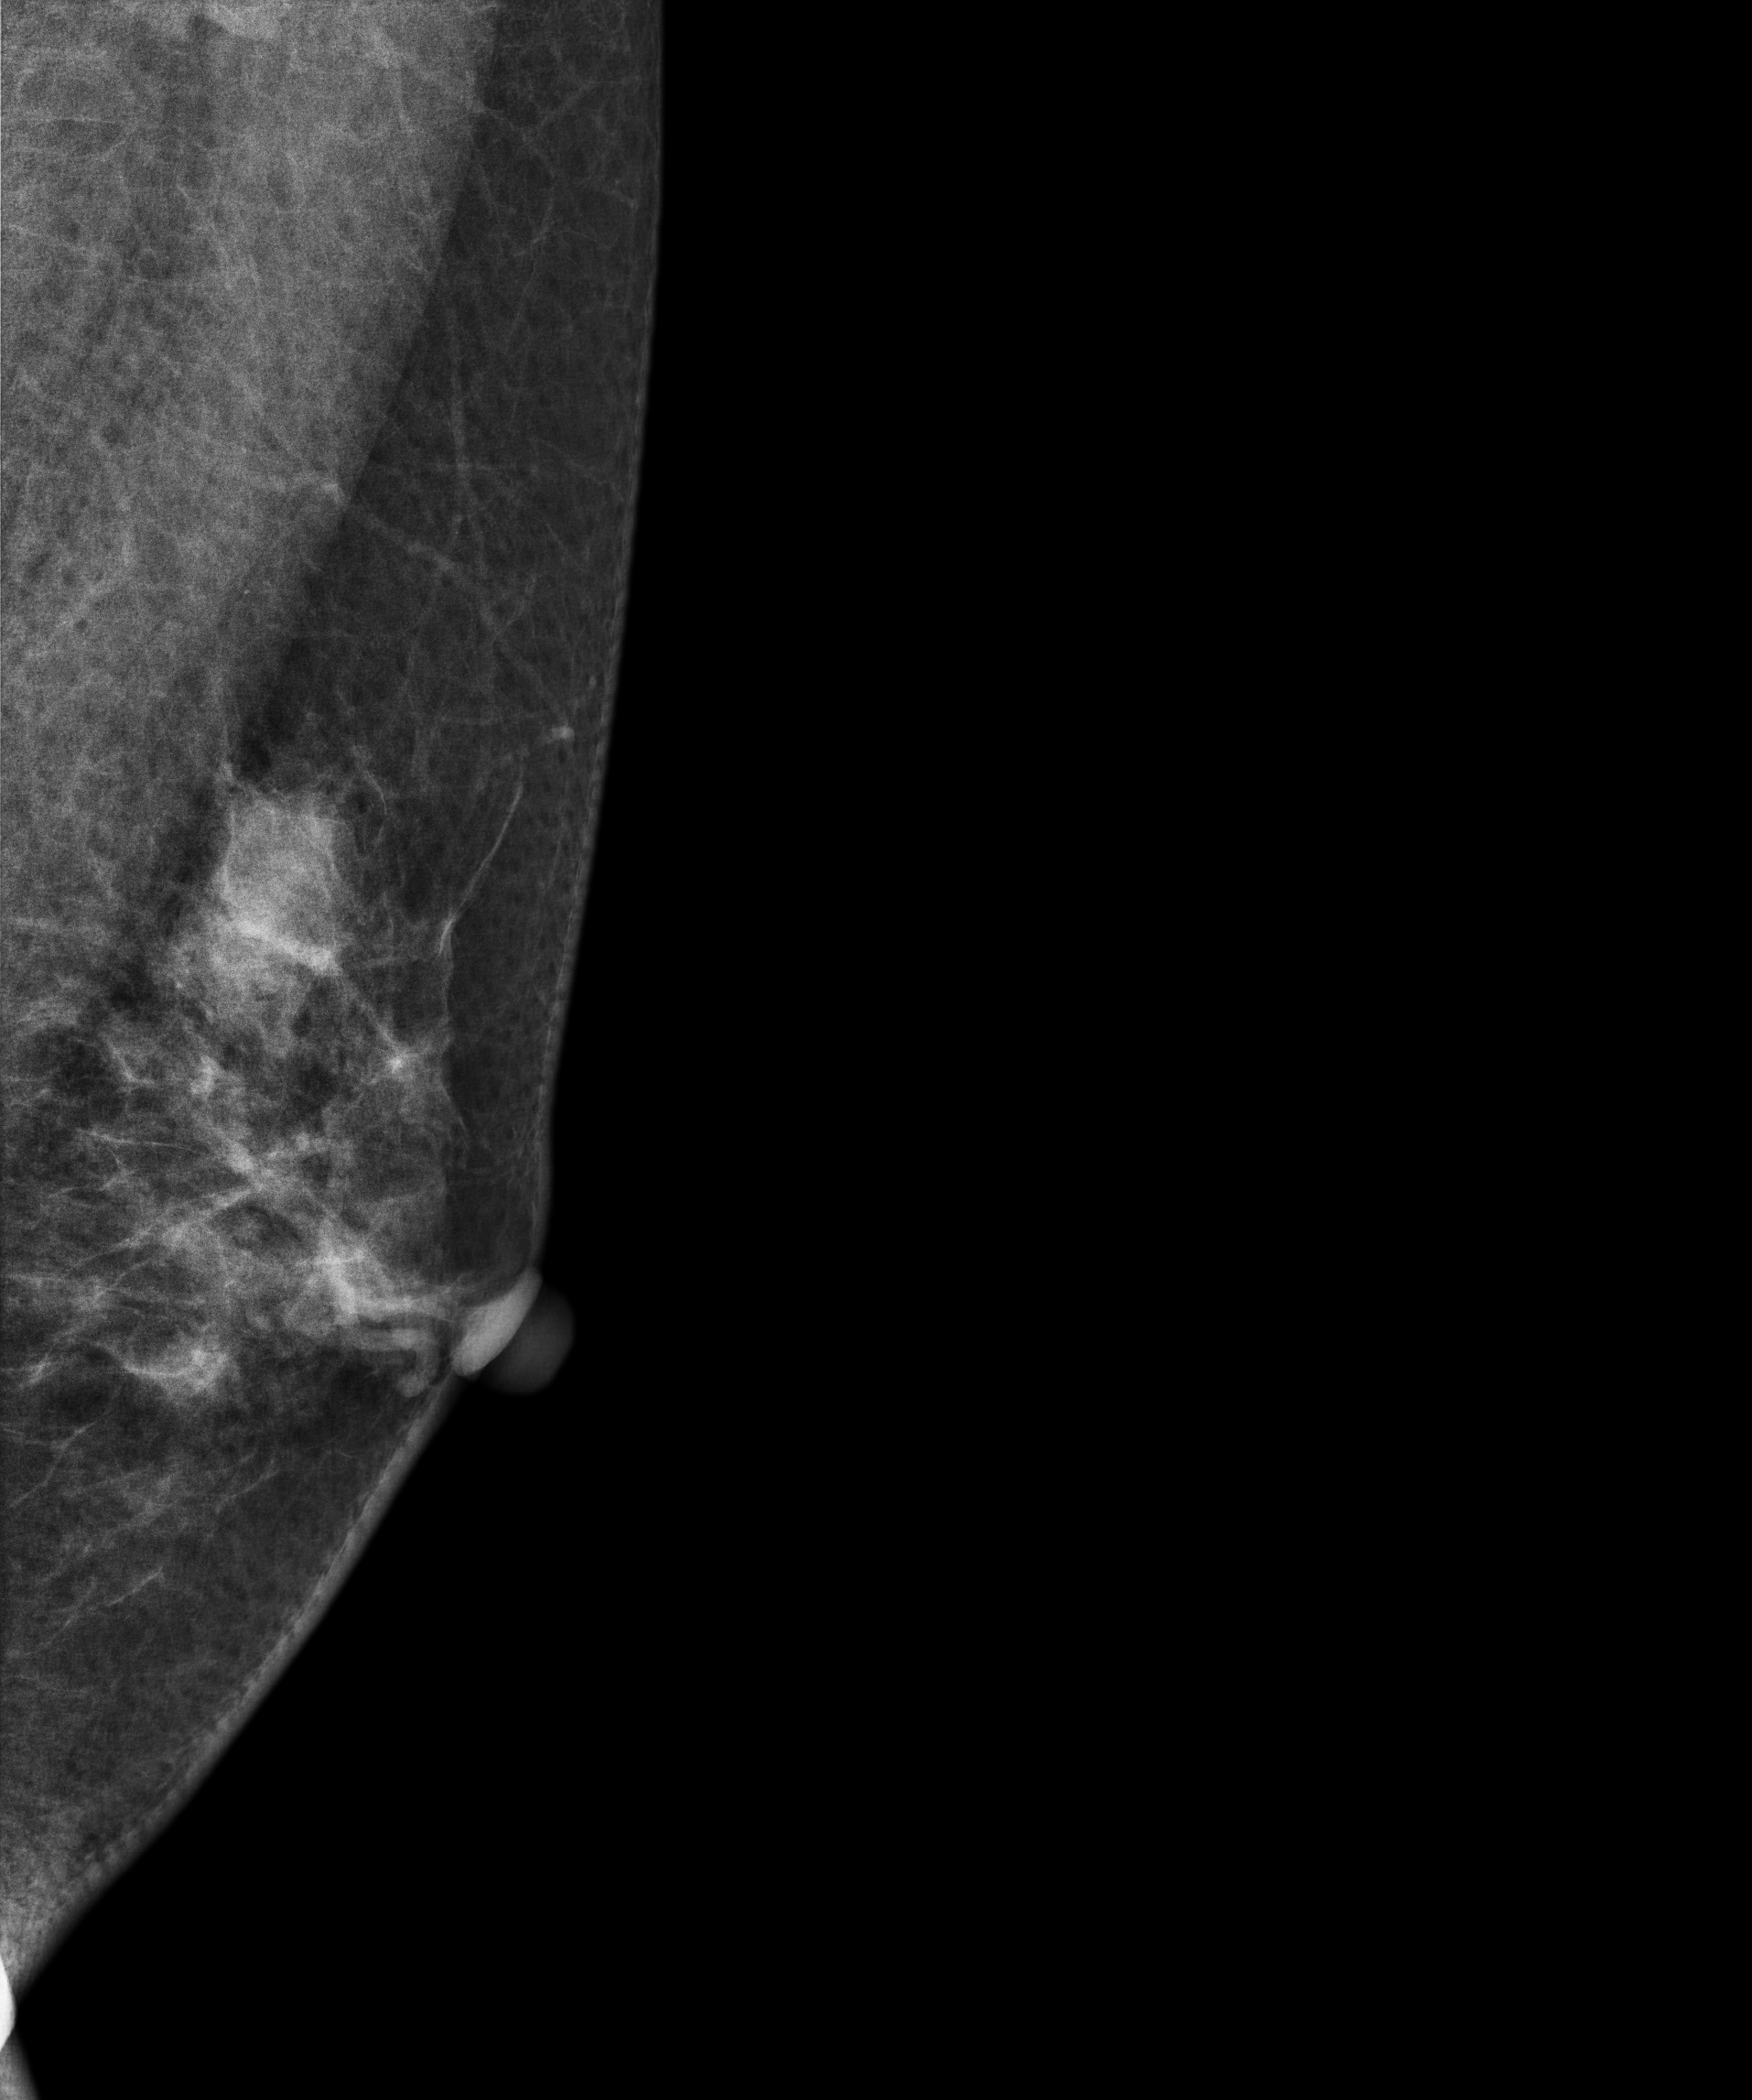
Left-breast mammogram, medio-lateral oblique. Patient age 35.
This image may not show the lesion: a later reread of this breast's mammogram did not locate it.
This breast has a mass, pathology-confirmed benign.